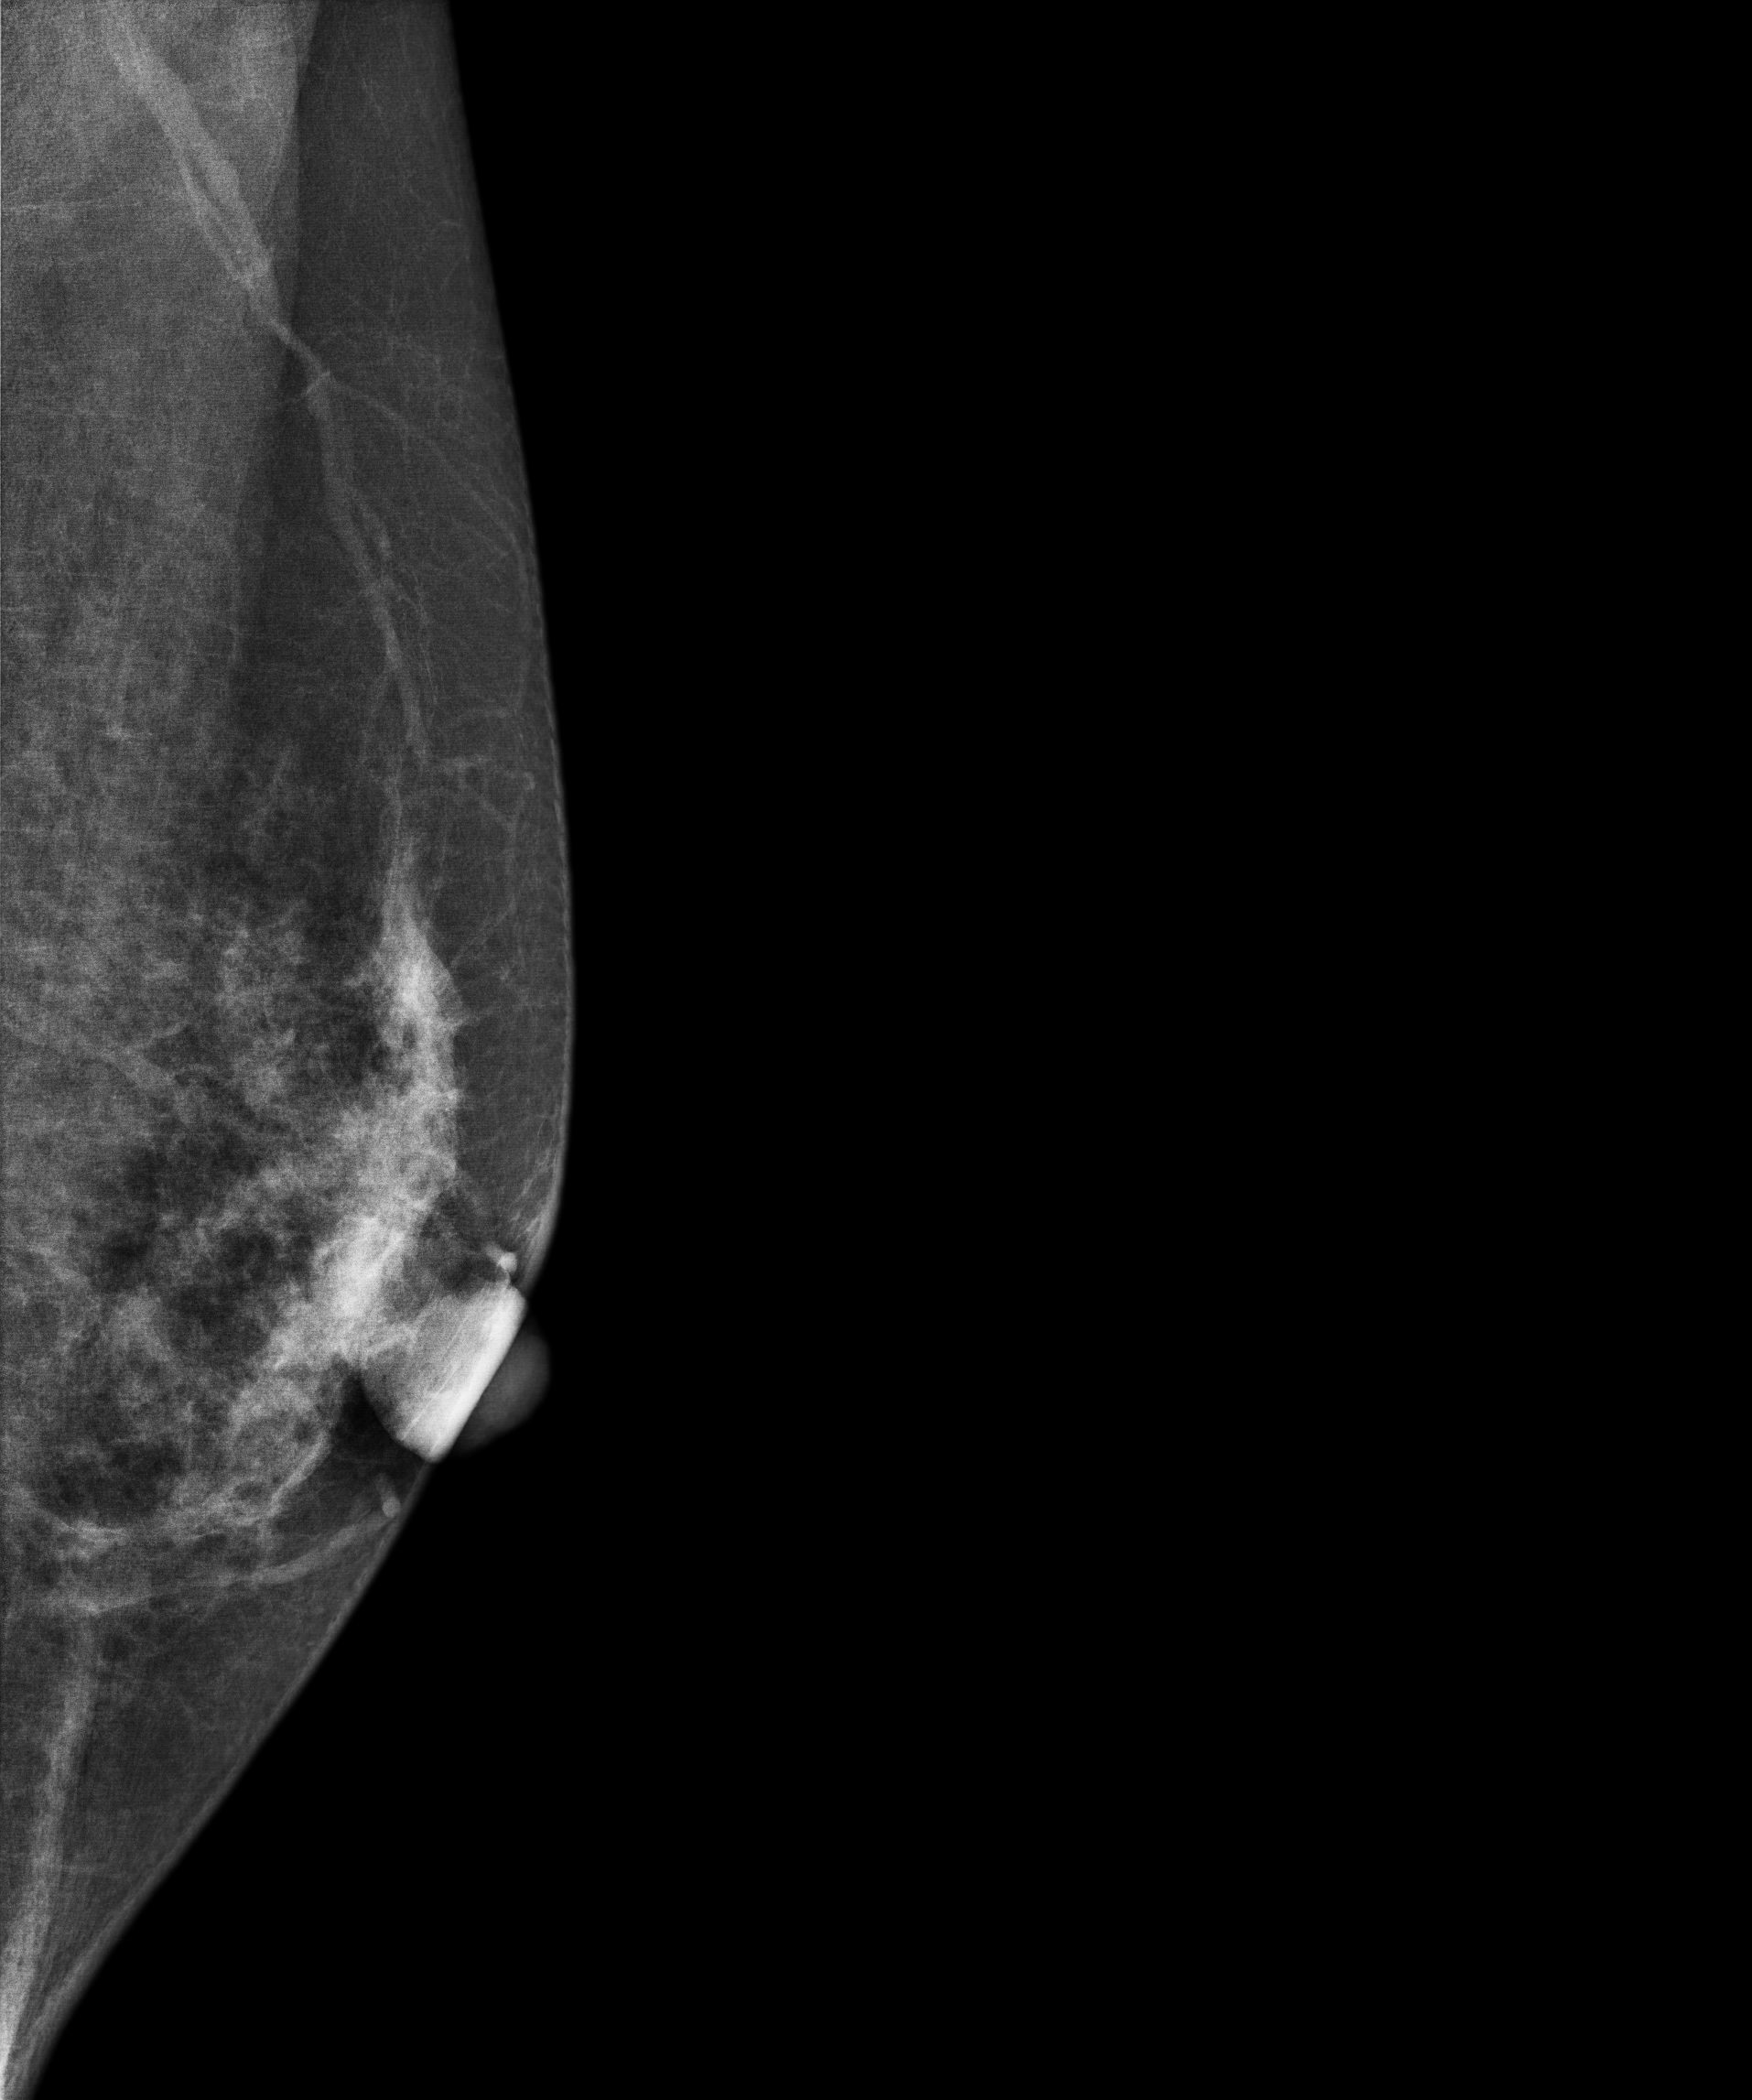
Digital mammography. Left breast, MLO projection. Patient age 37.
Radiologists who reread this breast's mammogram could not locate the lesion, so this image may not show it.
This breast has a mass, biopsy-confirmed benign.